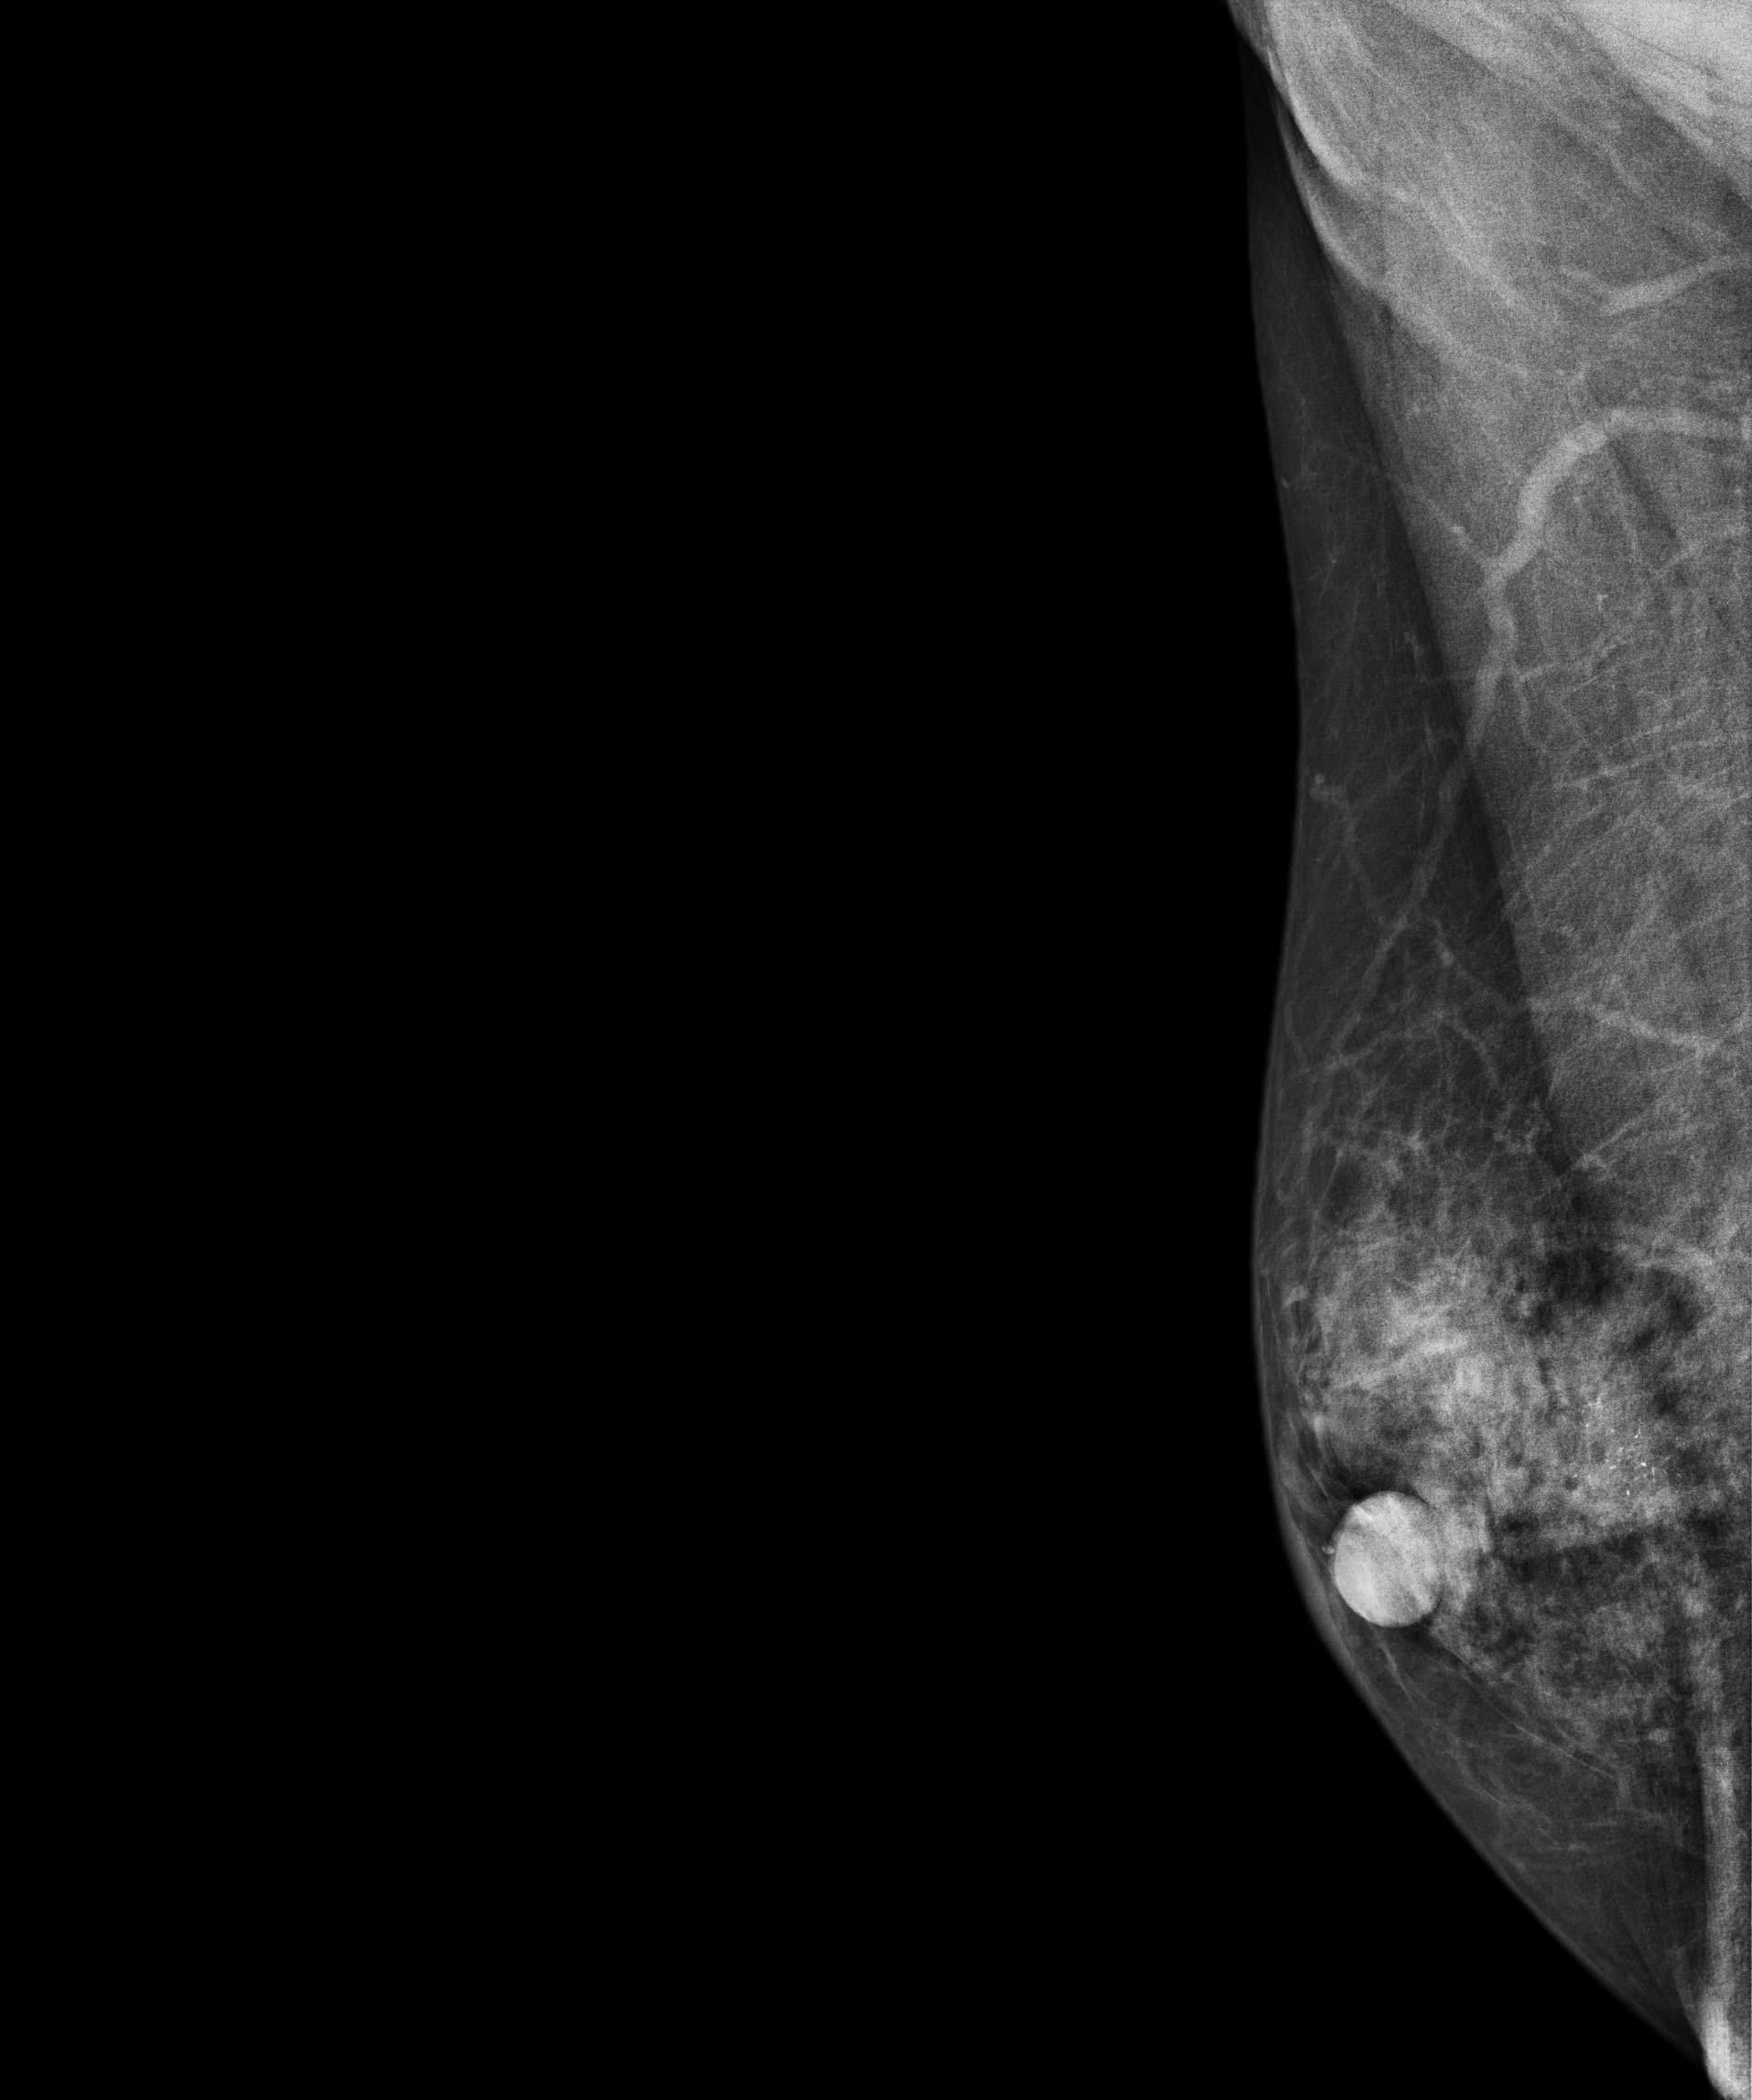
Digital mammography. Right breast, MLO projection. 52 y/o patient.
This breast has calcifications, biopsy-confirmed malignant. Molecular subtype: luminal B.